Left-breast mammogram, CC. Patient age 45.
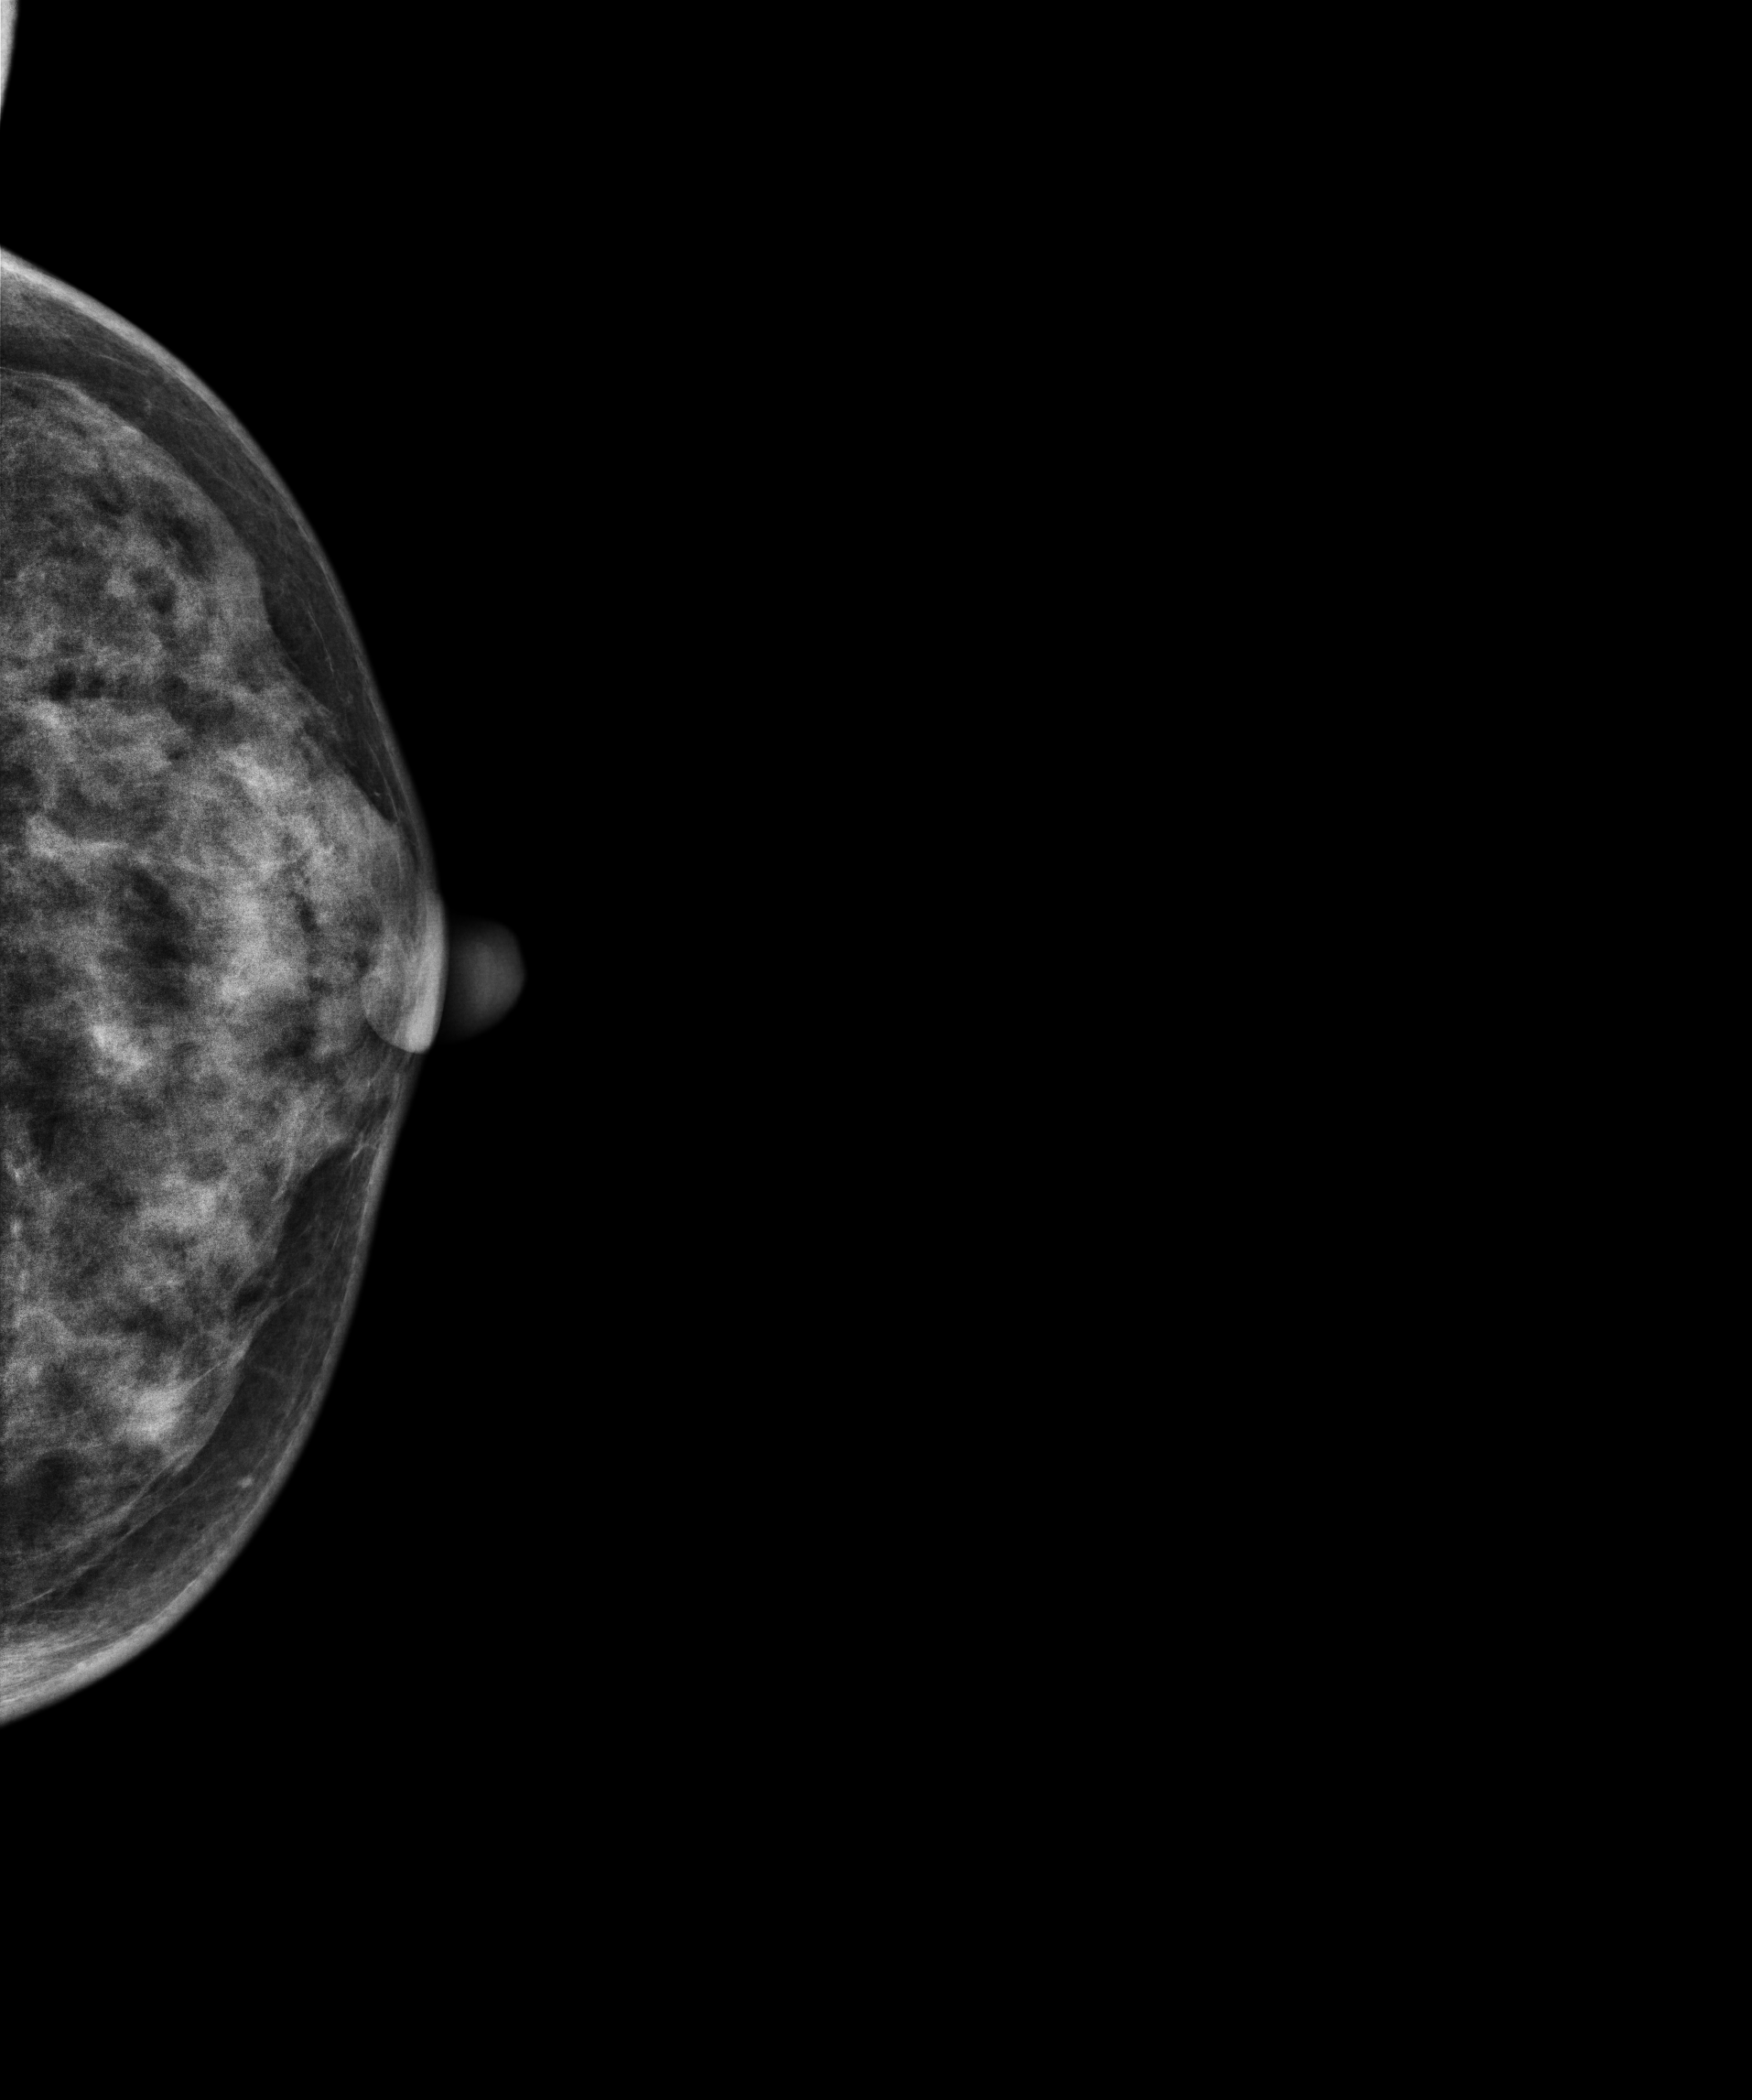
This breast has a mass, biopsy-confirmed malignant. Molecular subtype: luminal B.